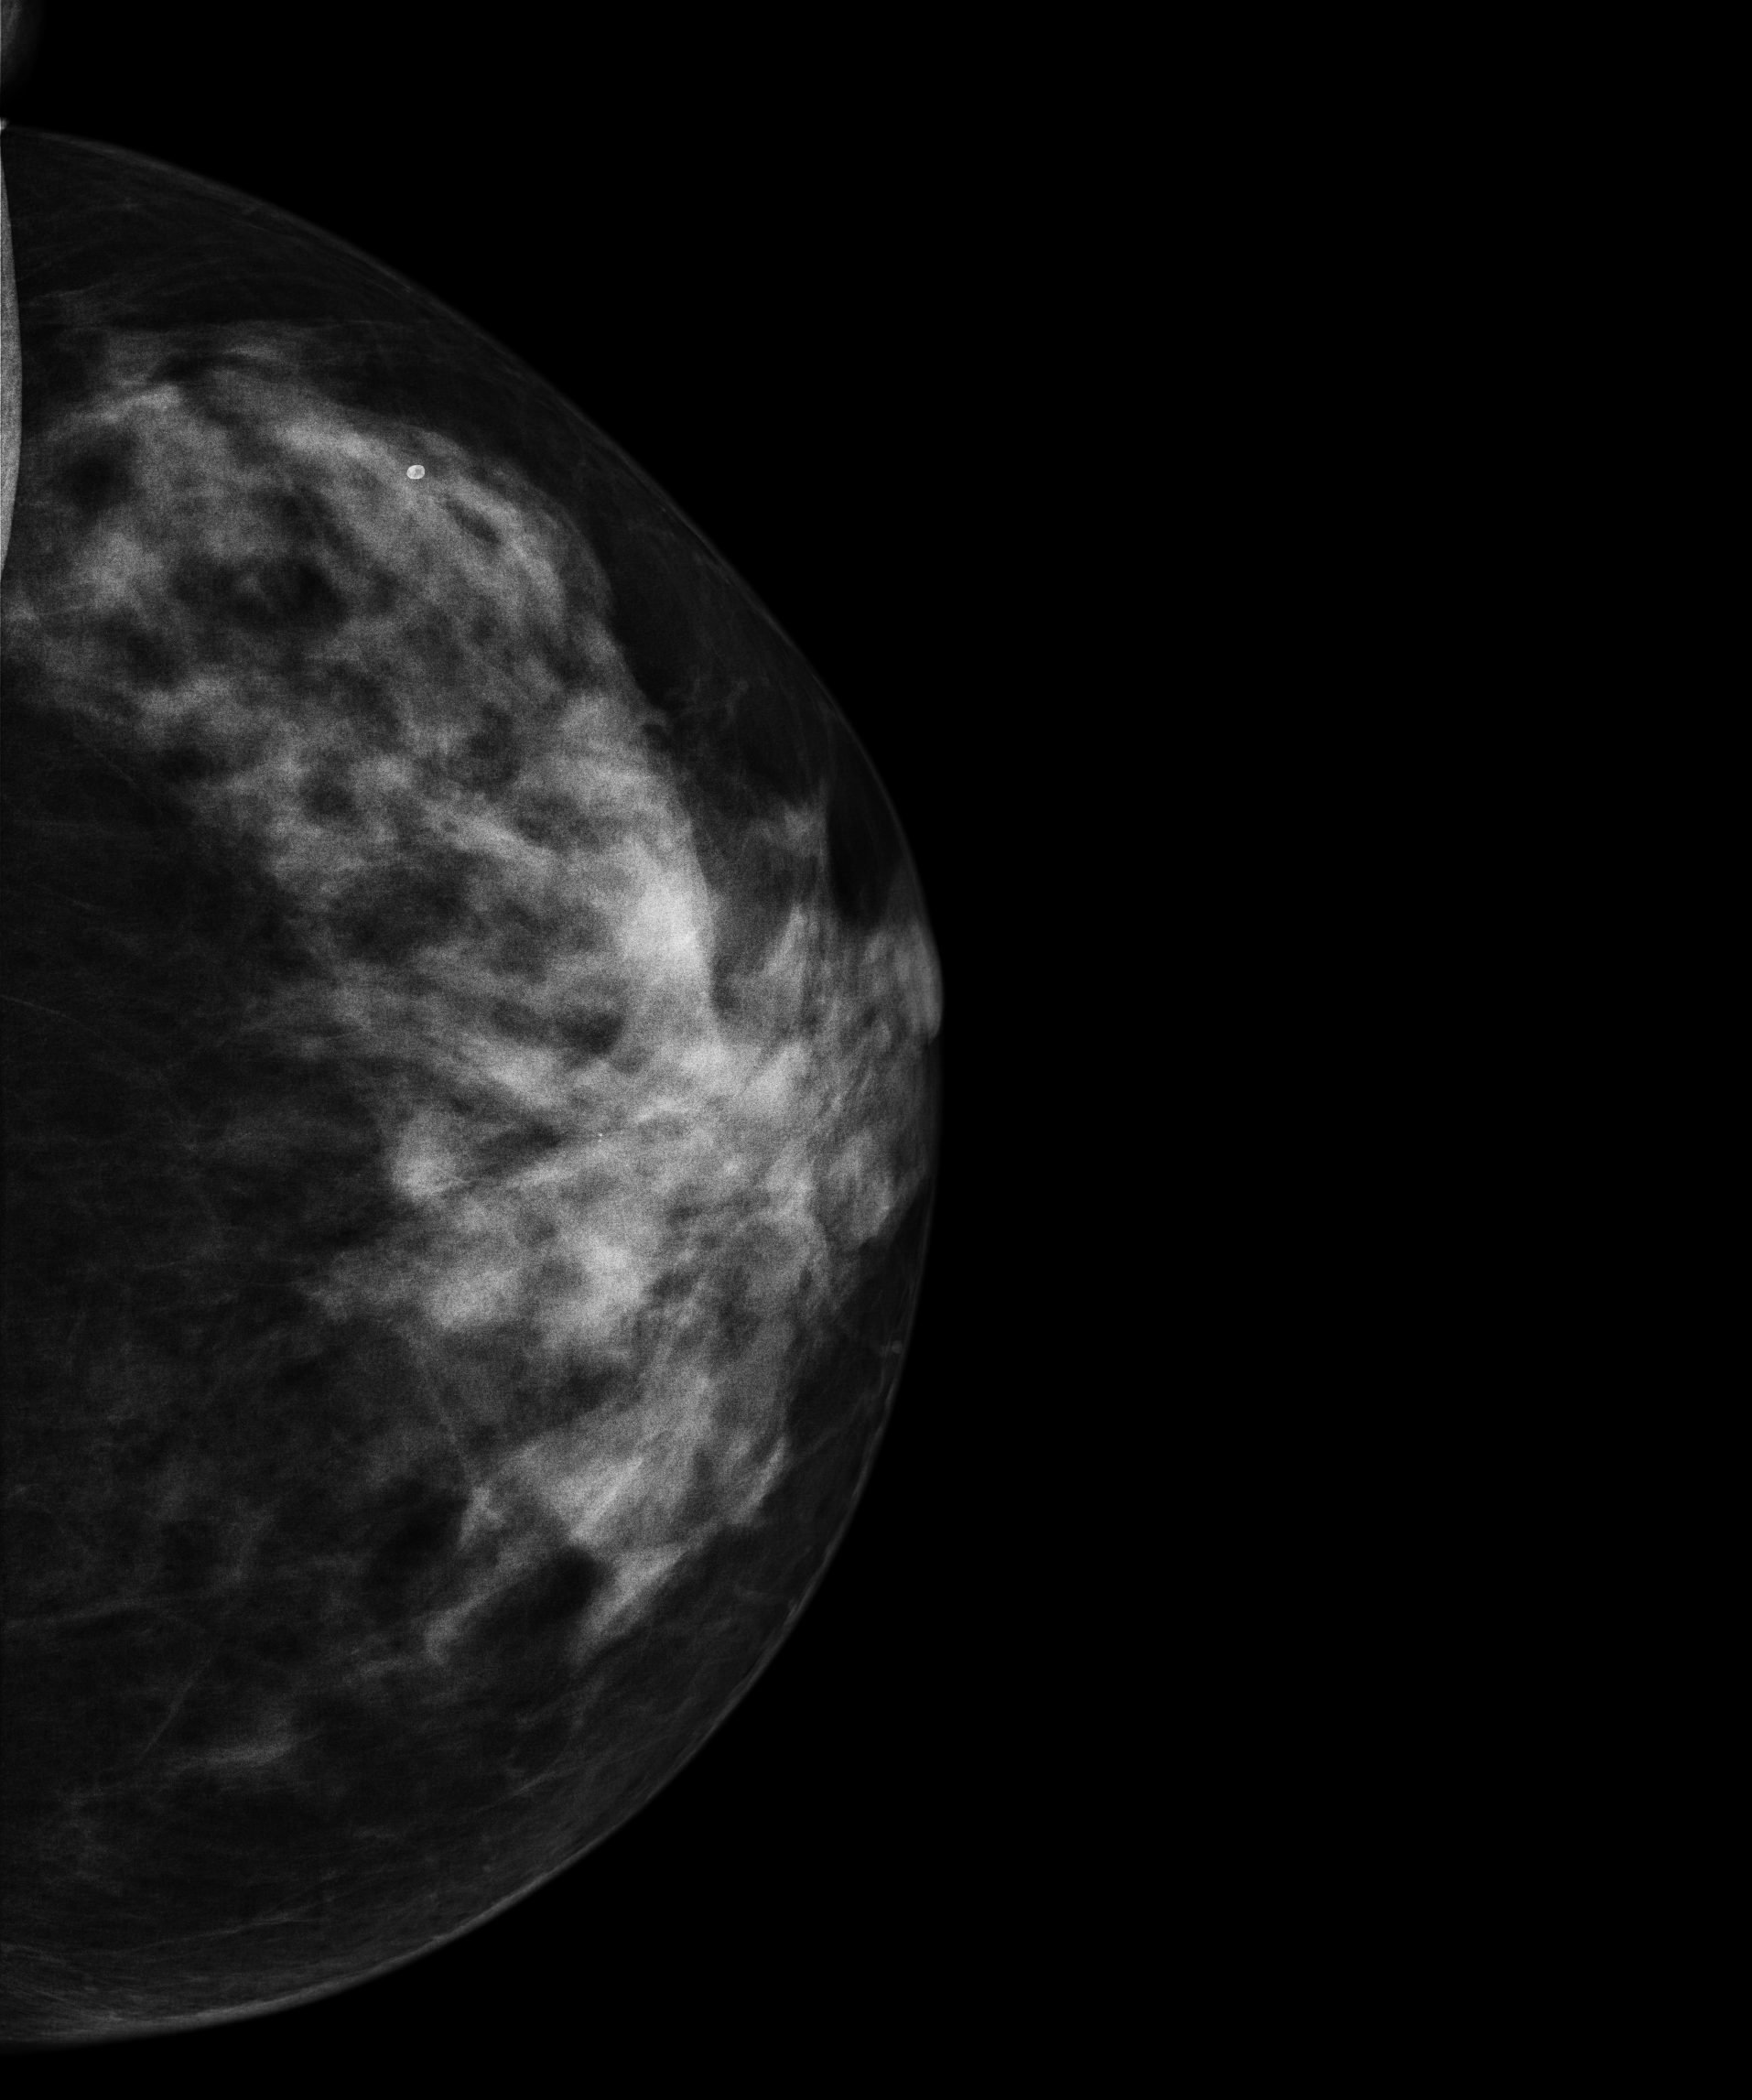
Cranio-caudal mammogram of the left breast. 49 y/o patient.
Contralateral breast — no documented abnormality on this side.